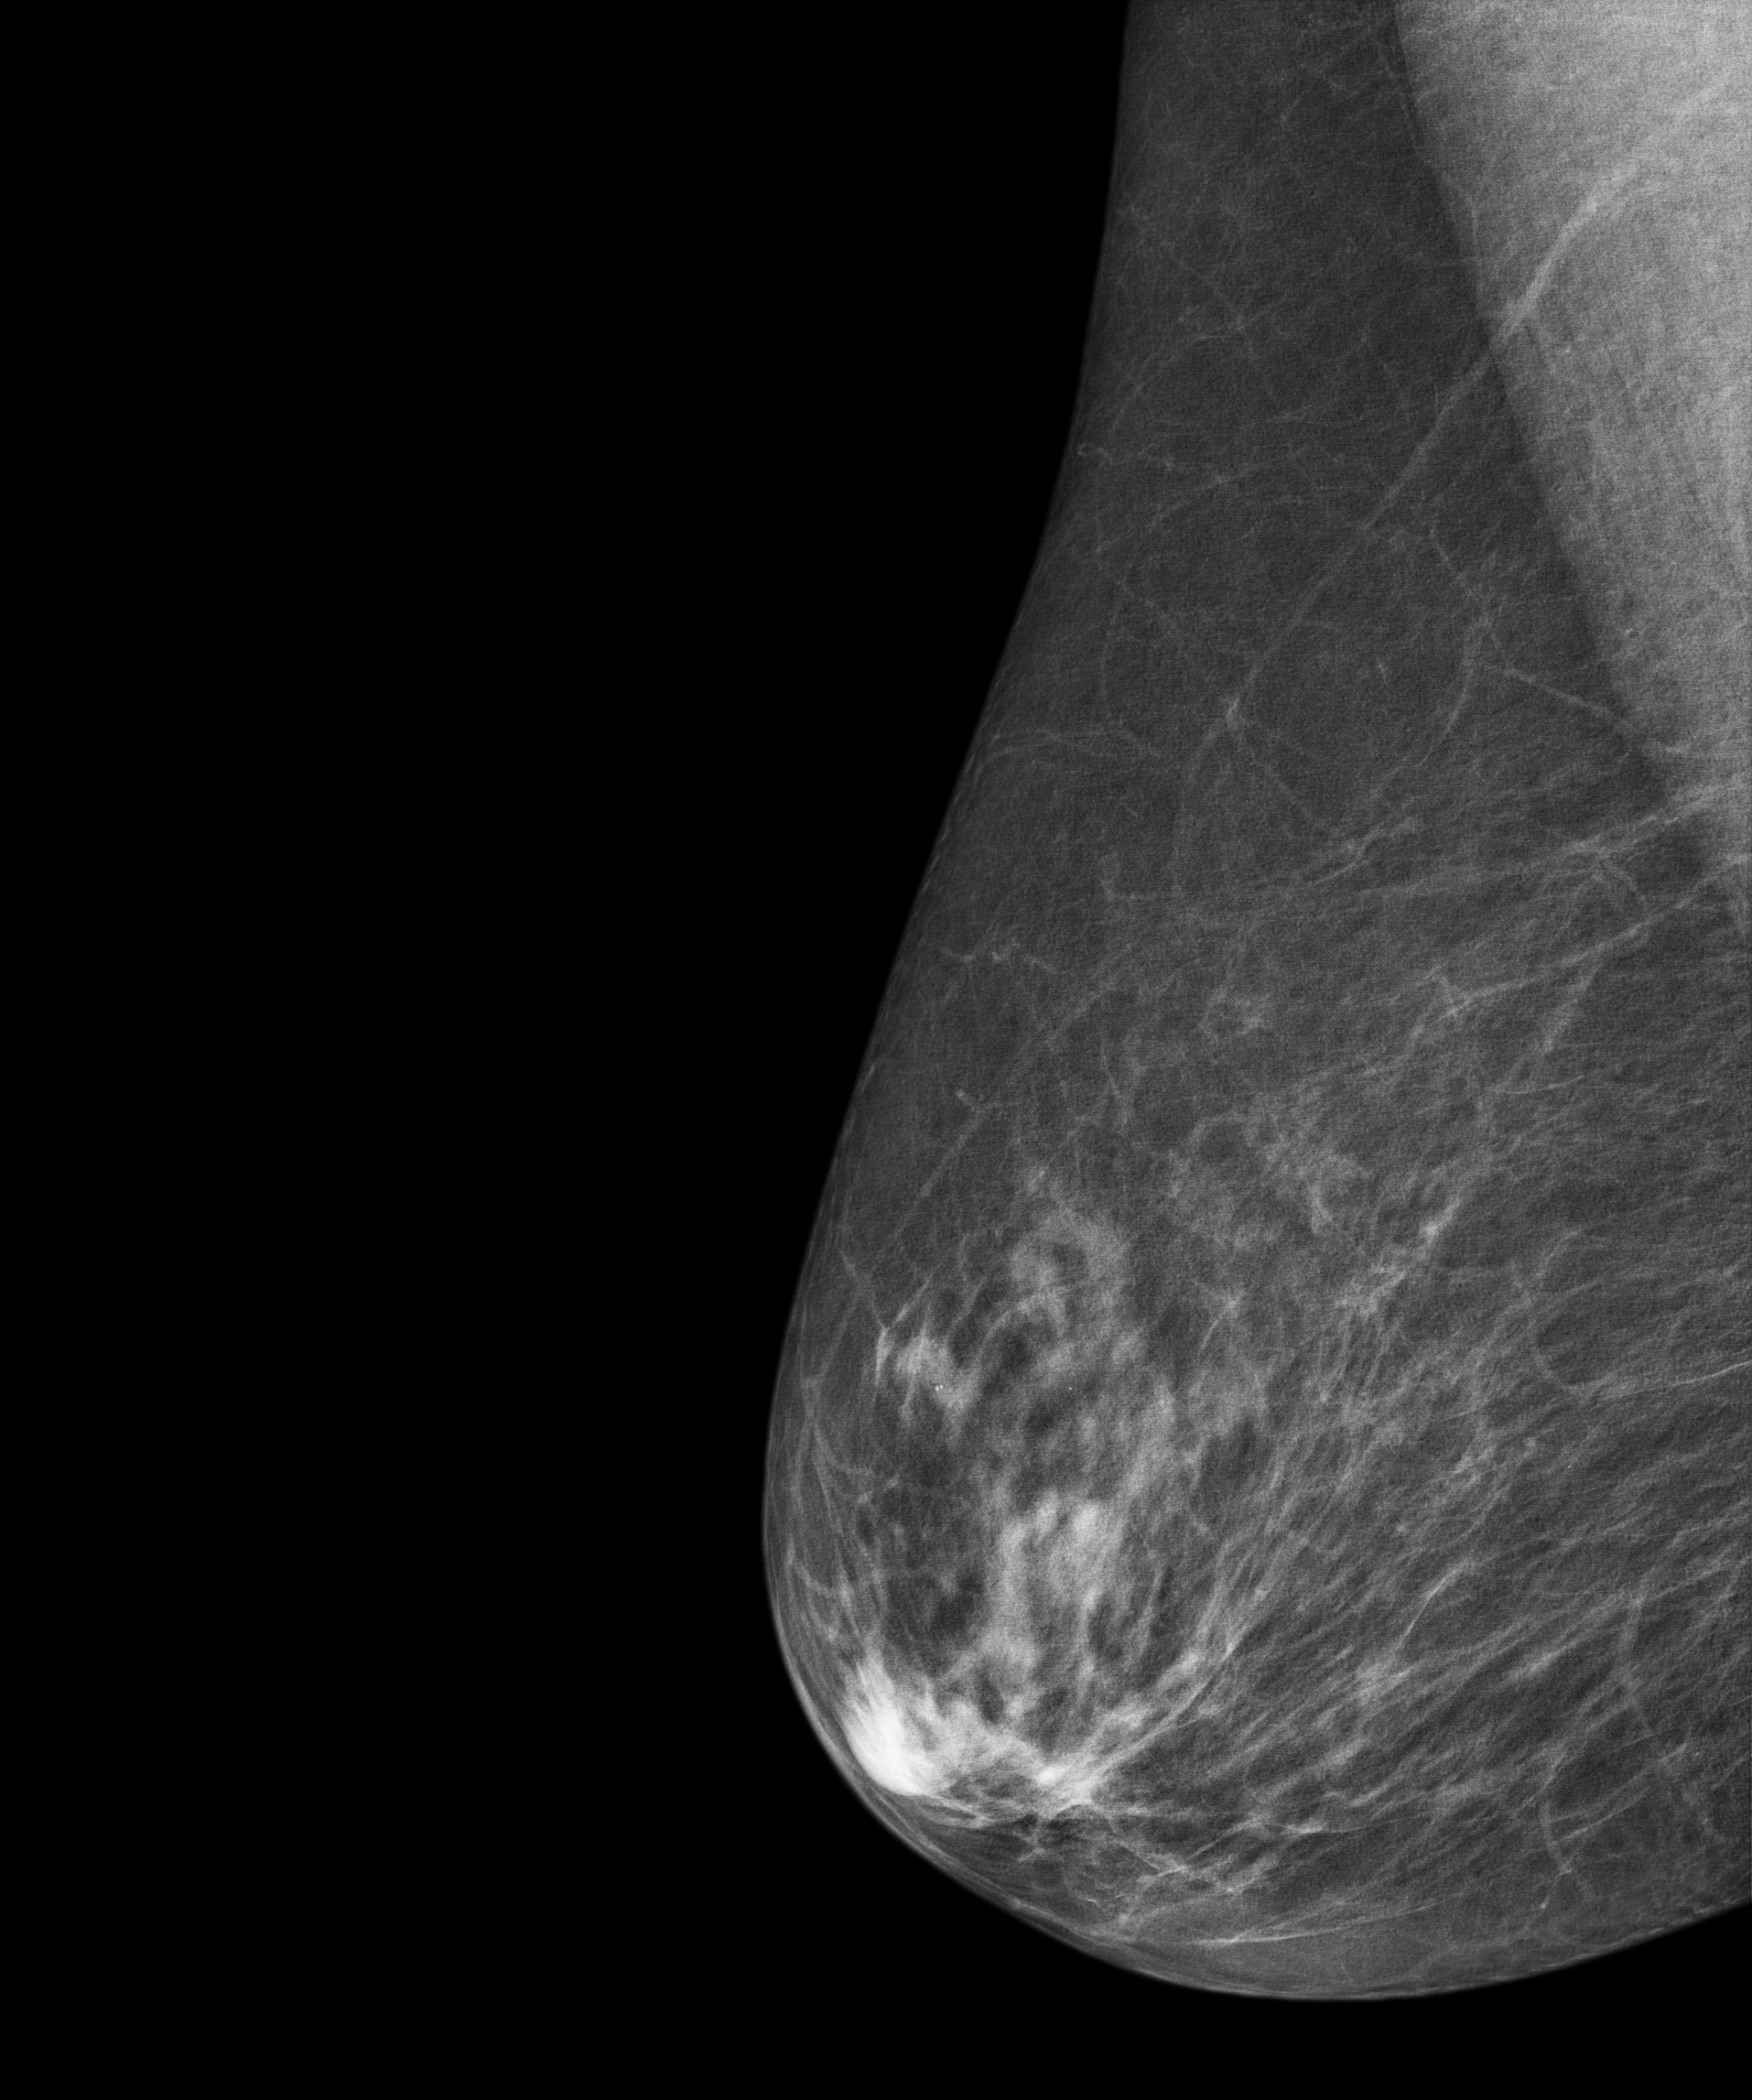
Mammogram, right breast, medio-lateral oblique view. Patient age 69.
Contralateral breast — no documented abnormality on this side.